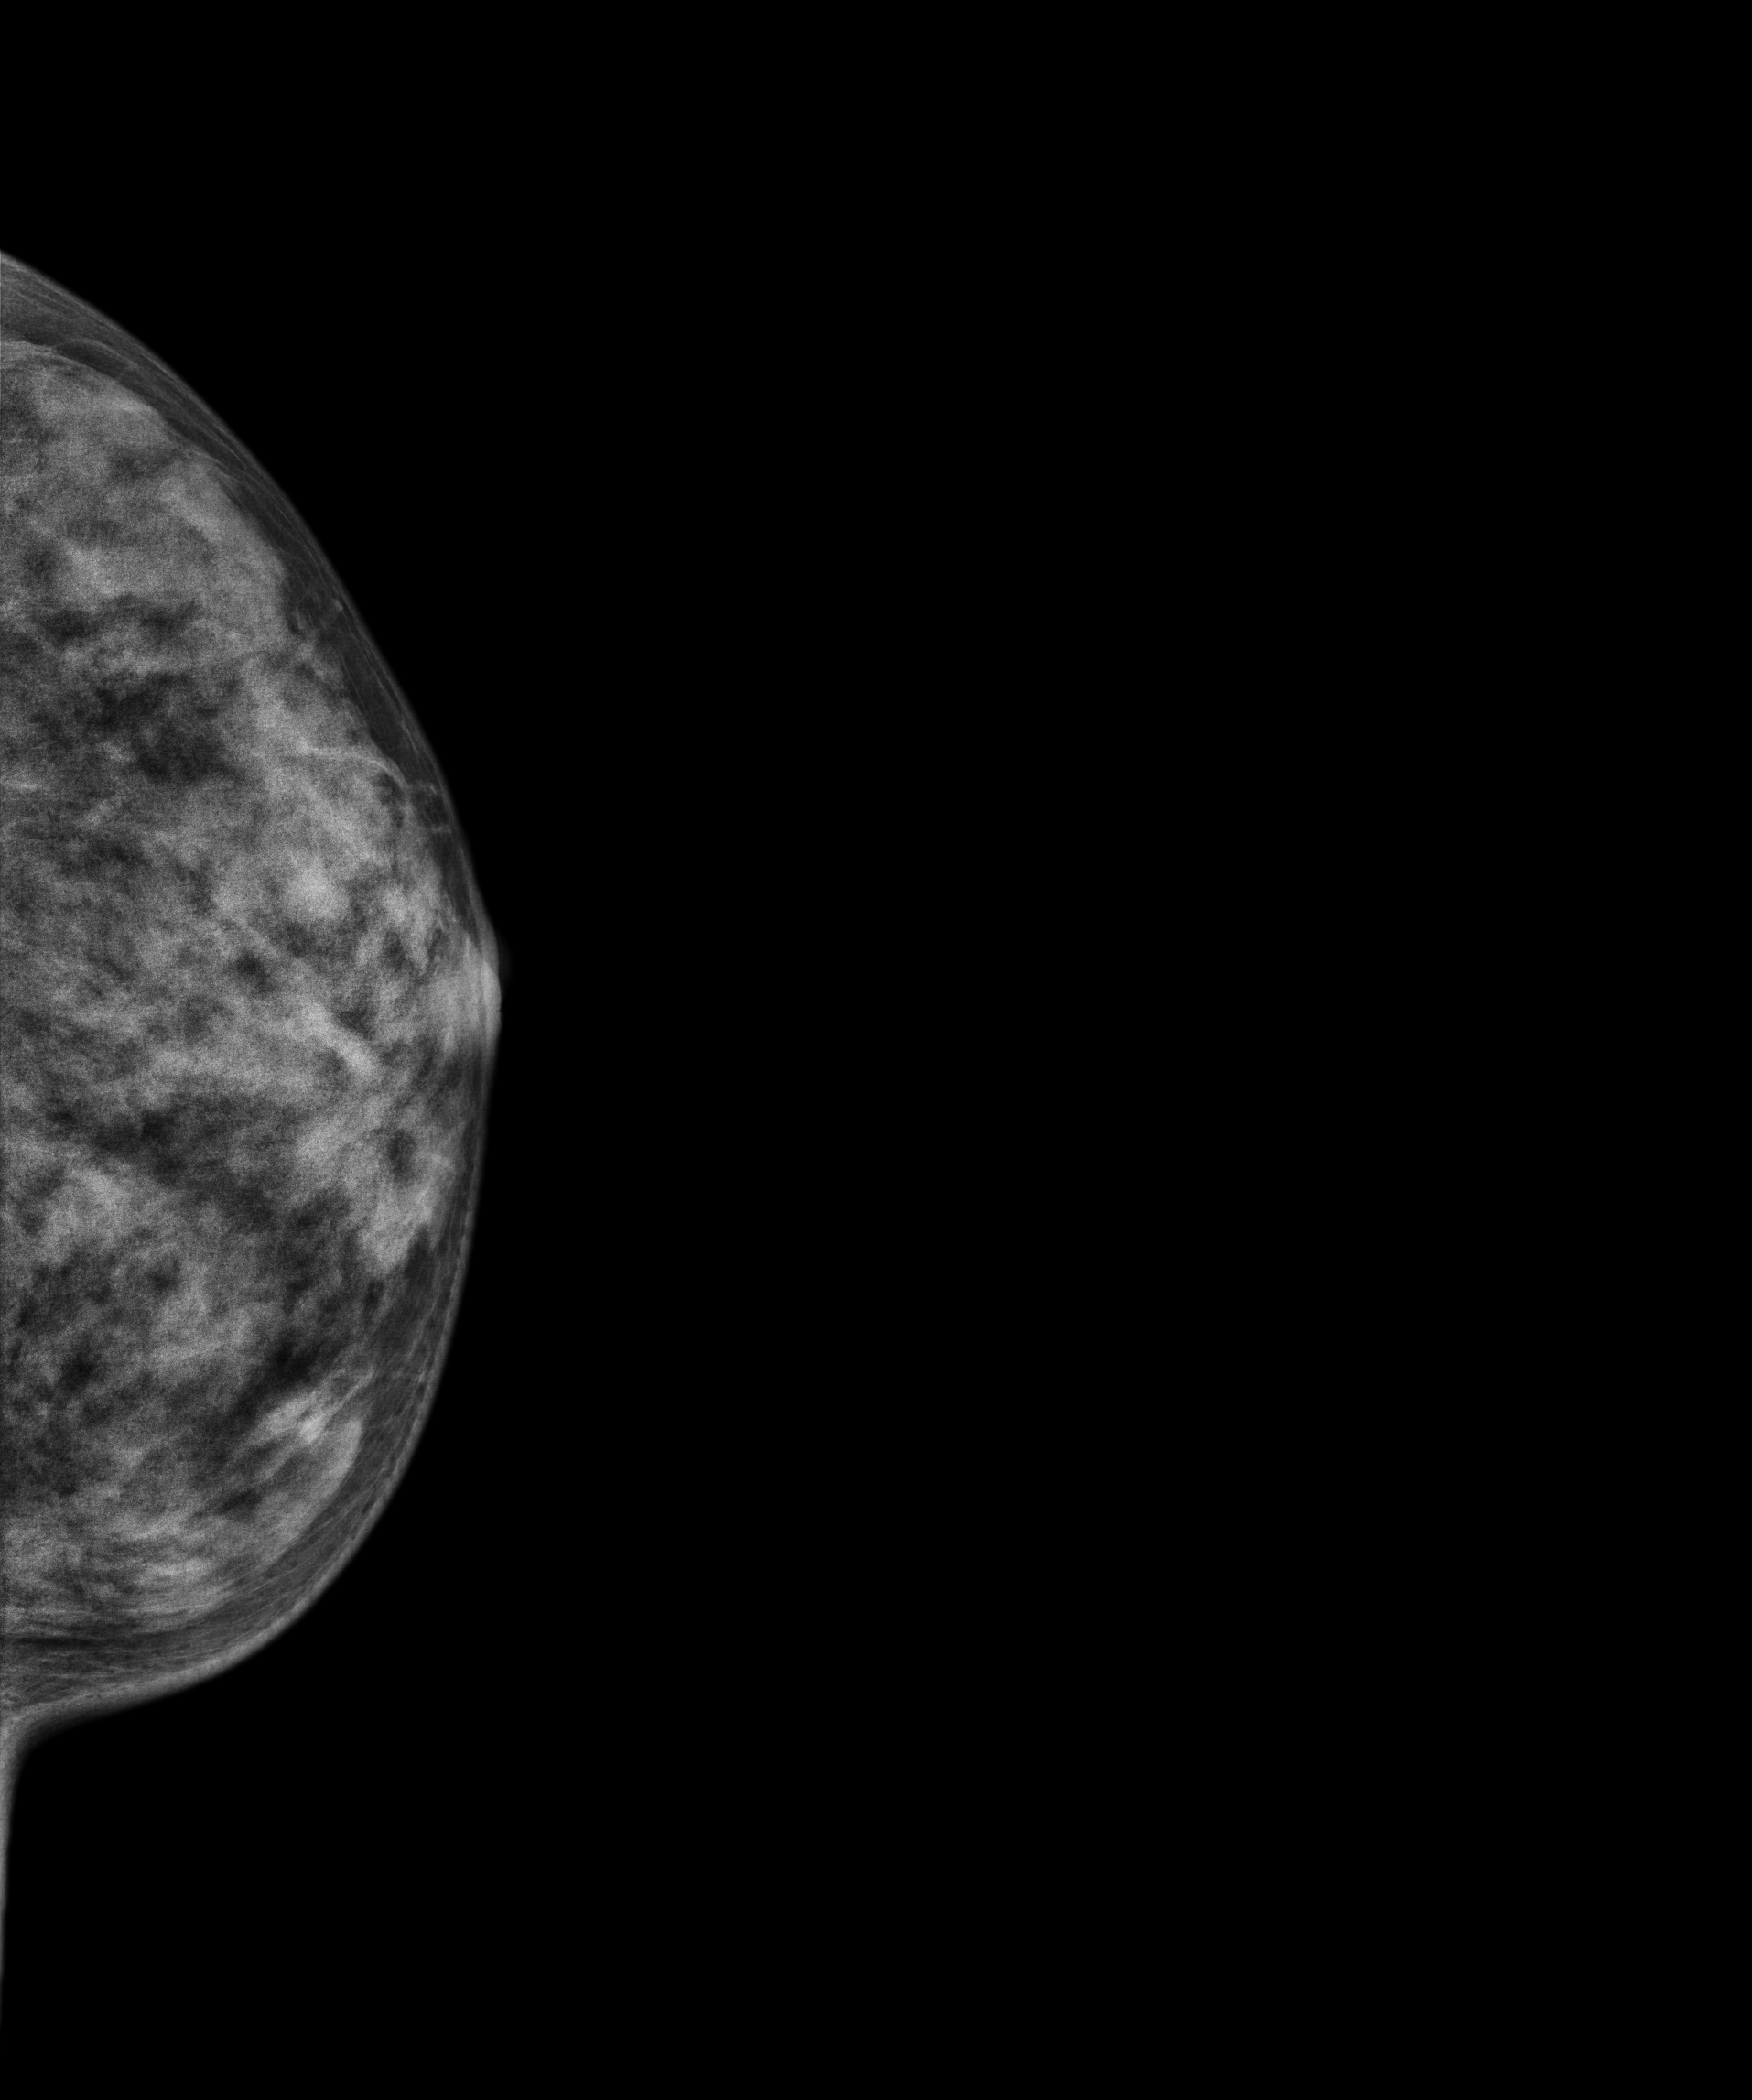
Mammogram — left cranio-caudal. Patient age 54.
This breast has calcifications, biopsy-proven malignant. Molecular subtype: HER2-enriched.